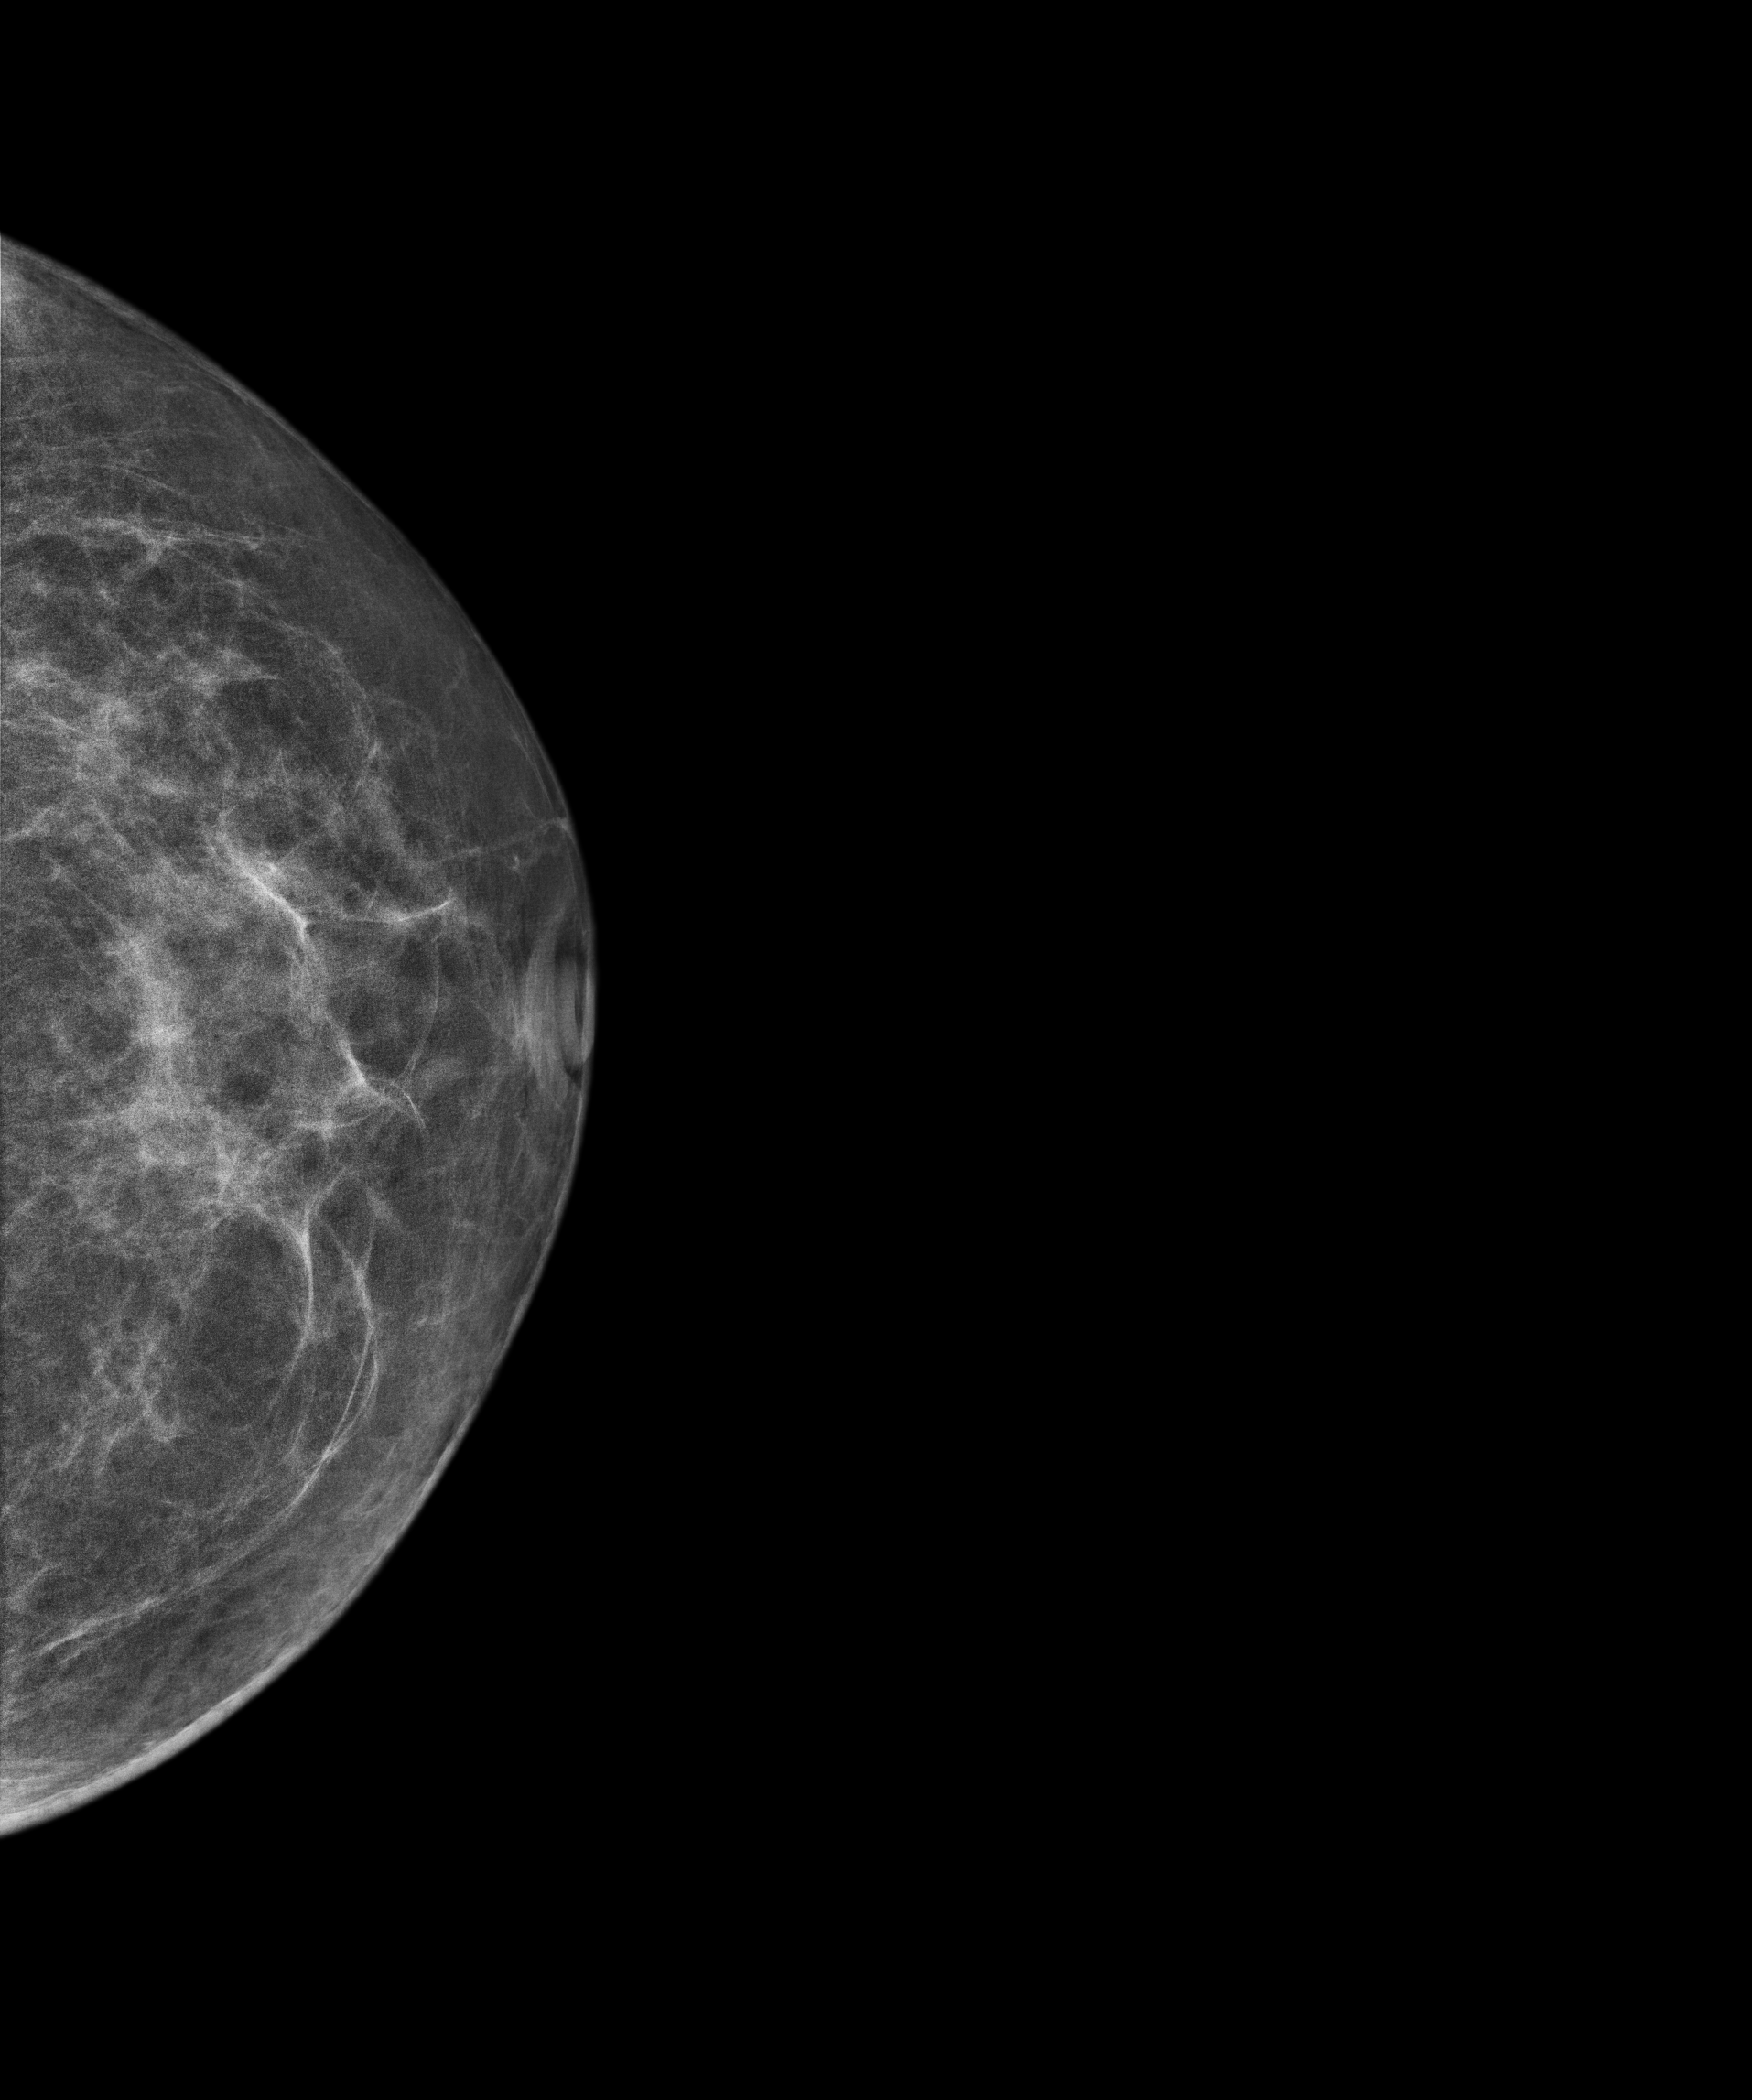
Digital mammography. Left breast, cranio-caudal projection. Patient age 82.
Contralateral breast — no documented abnormality on this side.